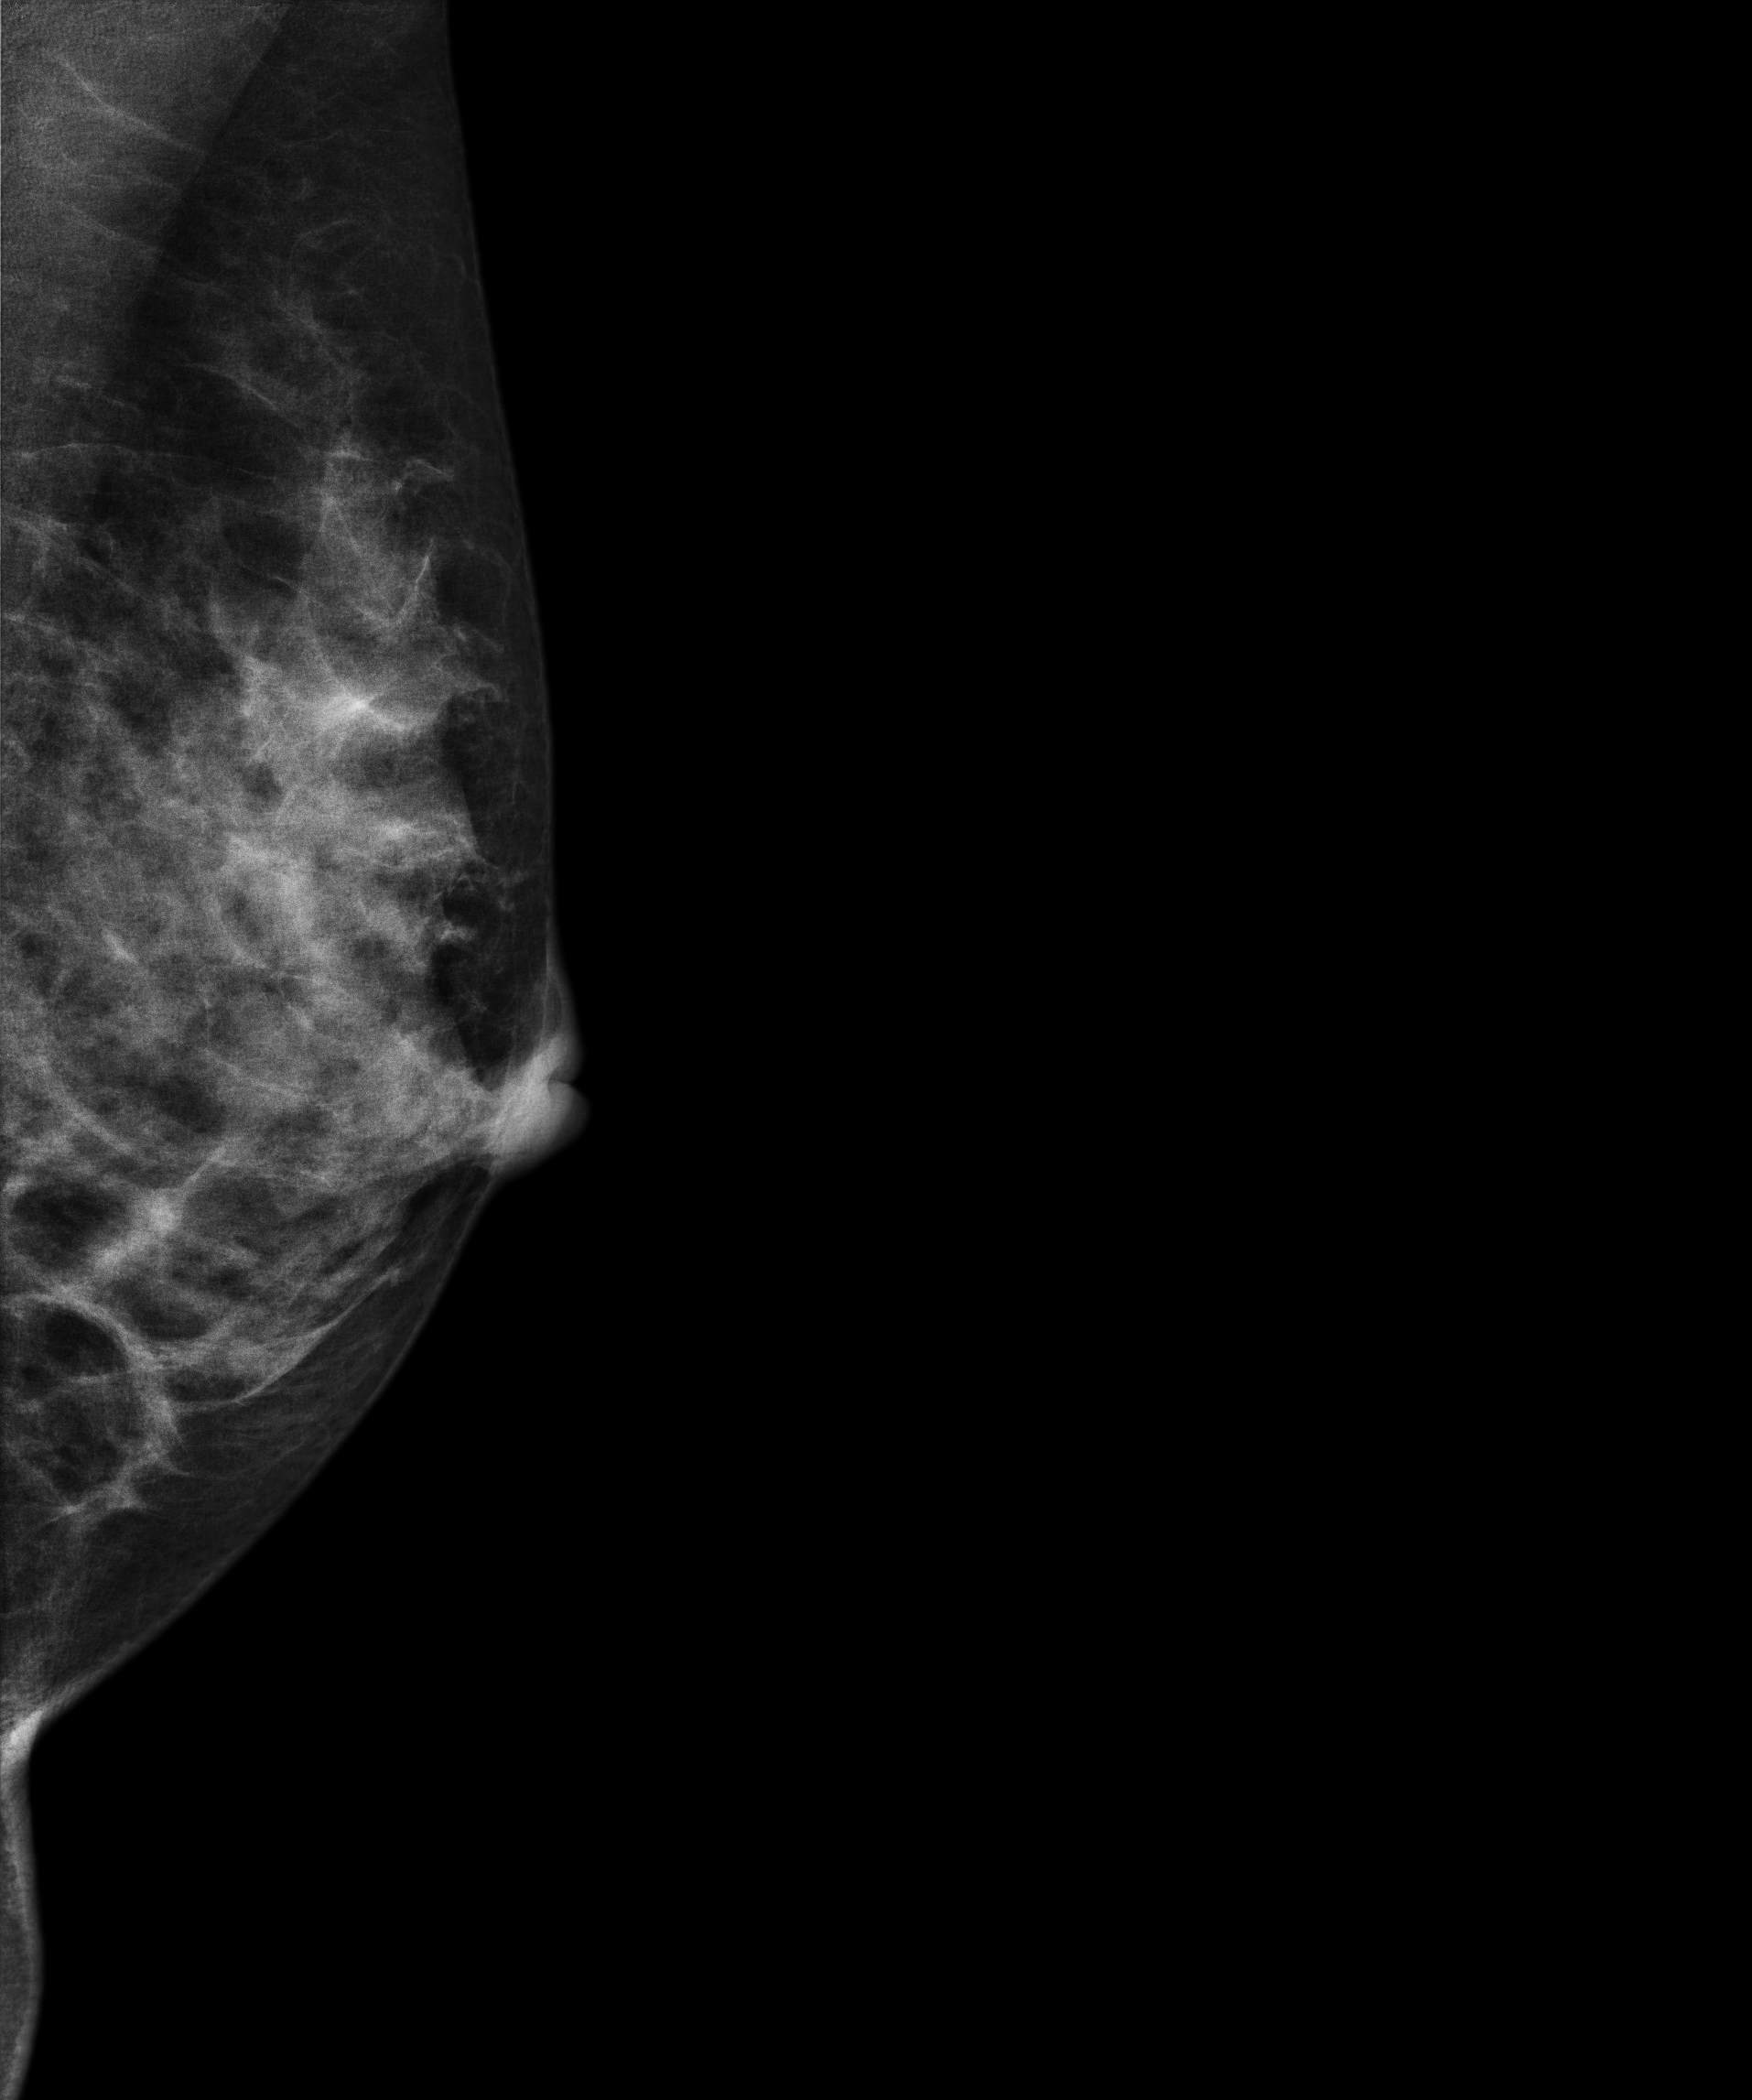
Mammogram, left breast, medio-lateral oblique view. 50 y/o patient.
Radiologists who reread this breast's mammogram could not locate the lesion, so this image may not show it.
This breast has a mass, pathology-confirmed benign.